Mammogram — right CC. 49-year-old patient.
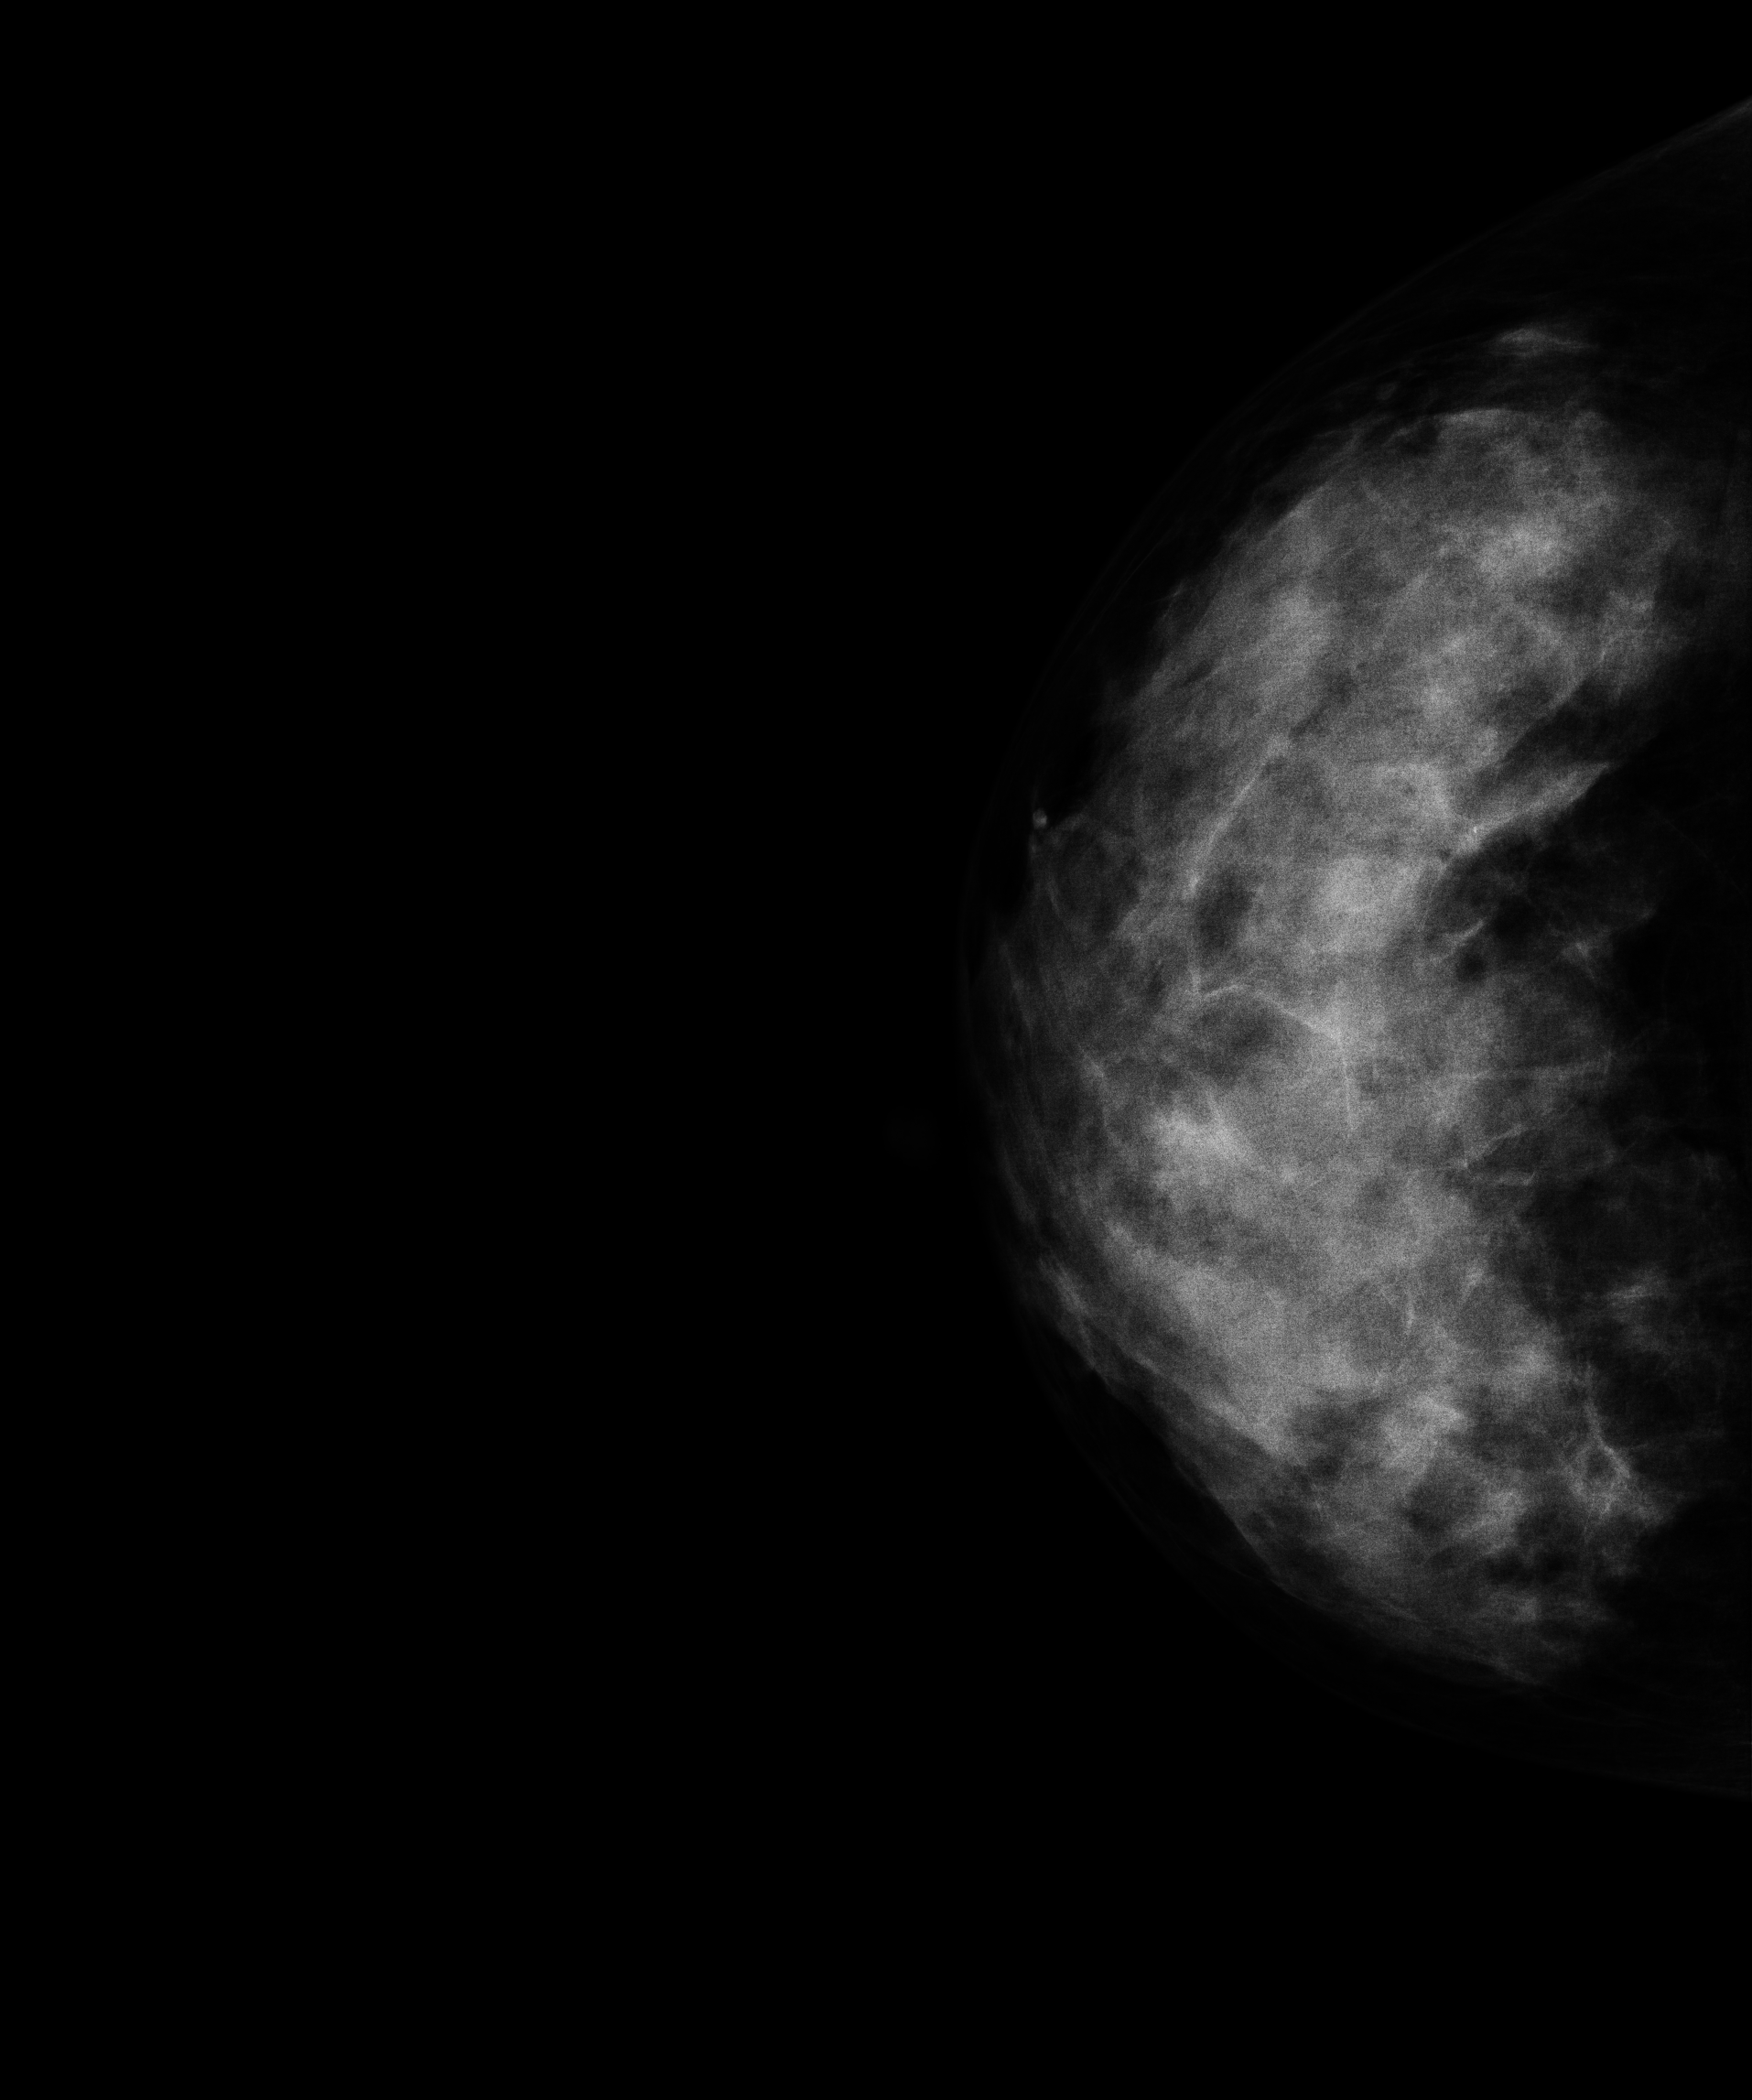
Contralateral breast — no documented abnormality on this side.